Left-breast mammogram, cranio-caudal. 50 y/o patient.
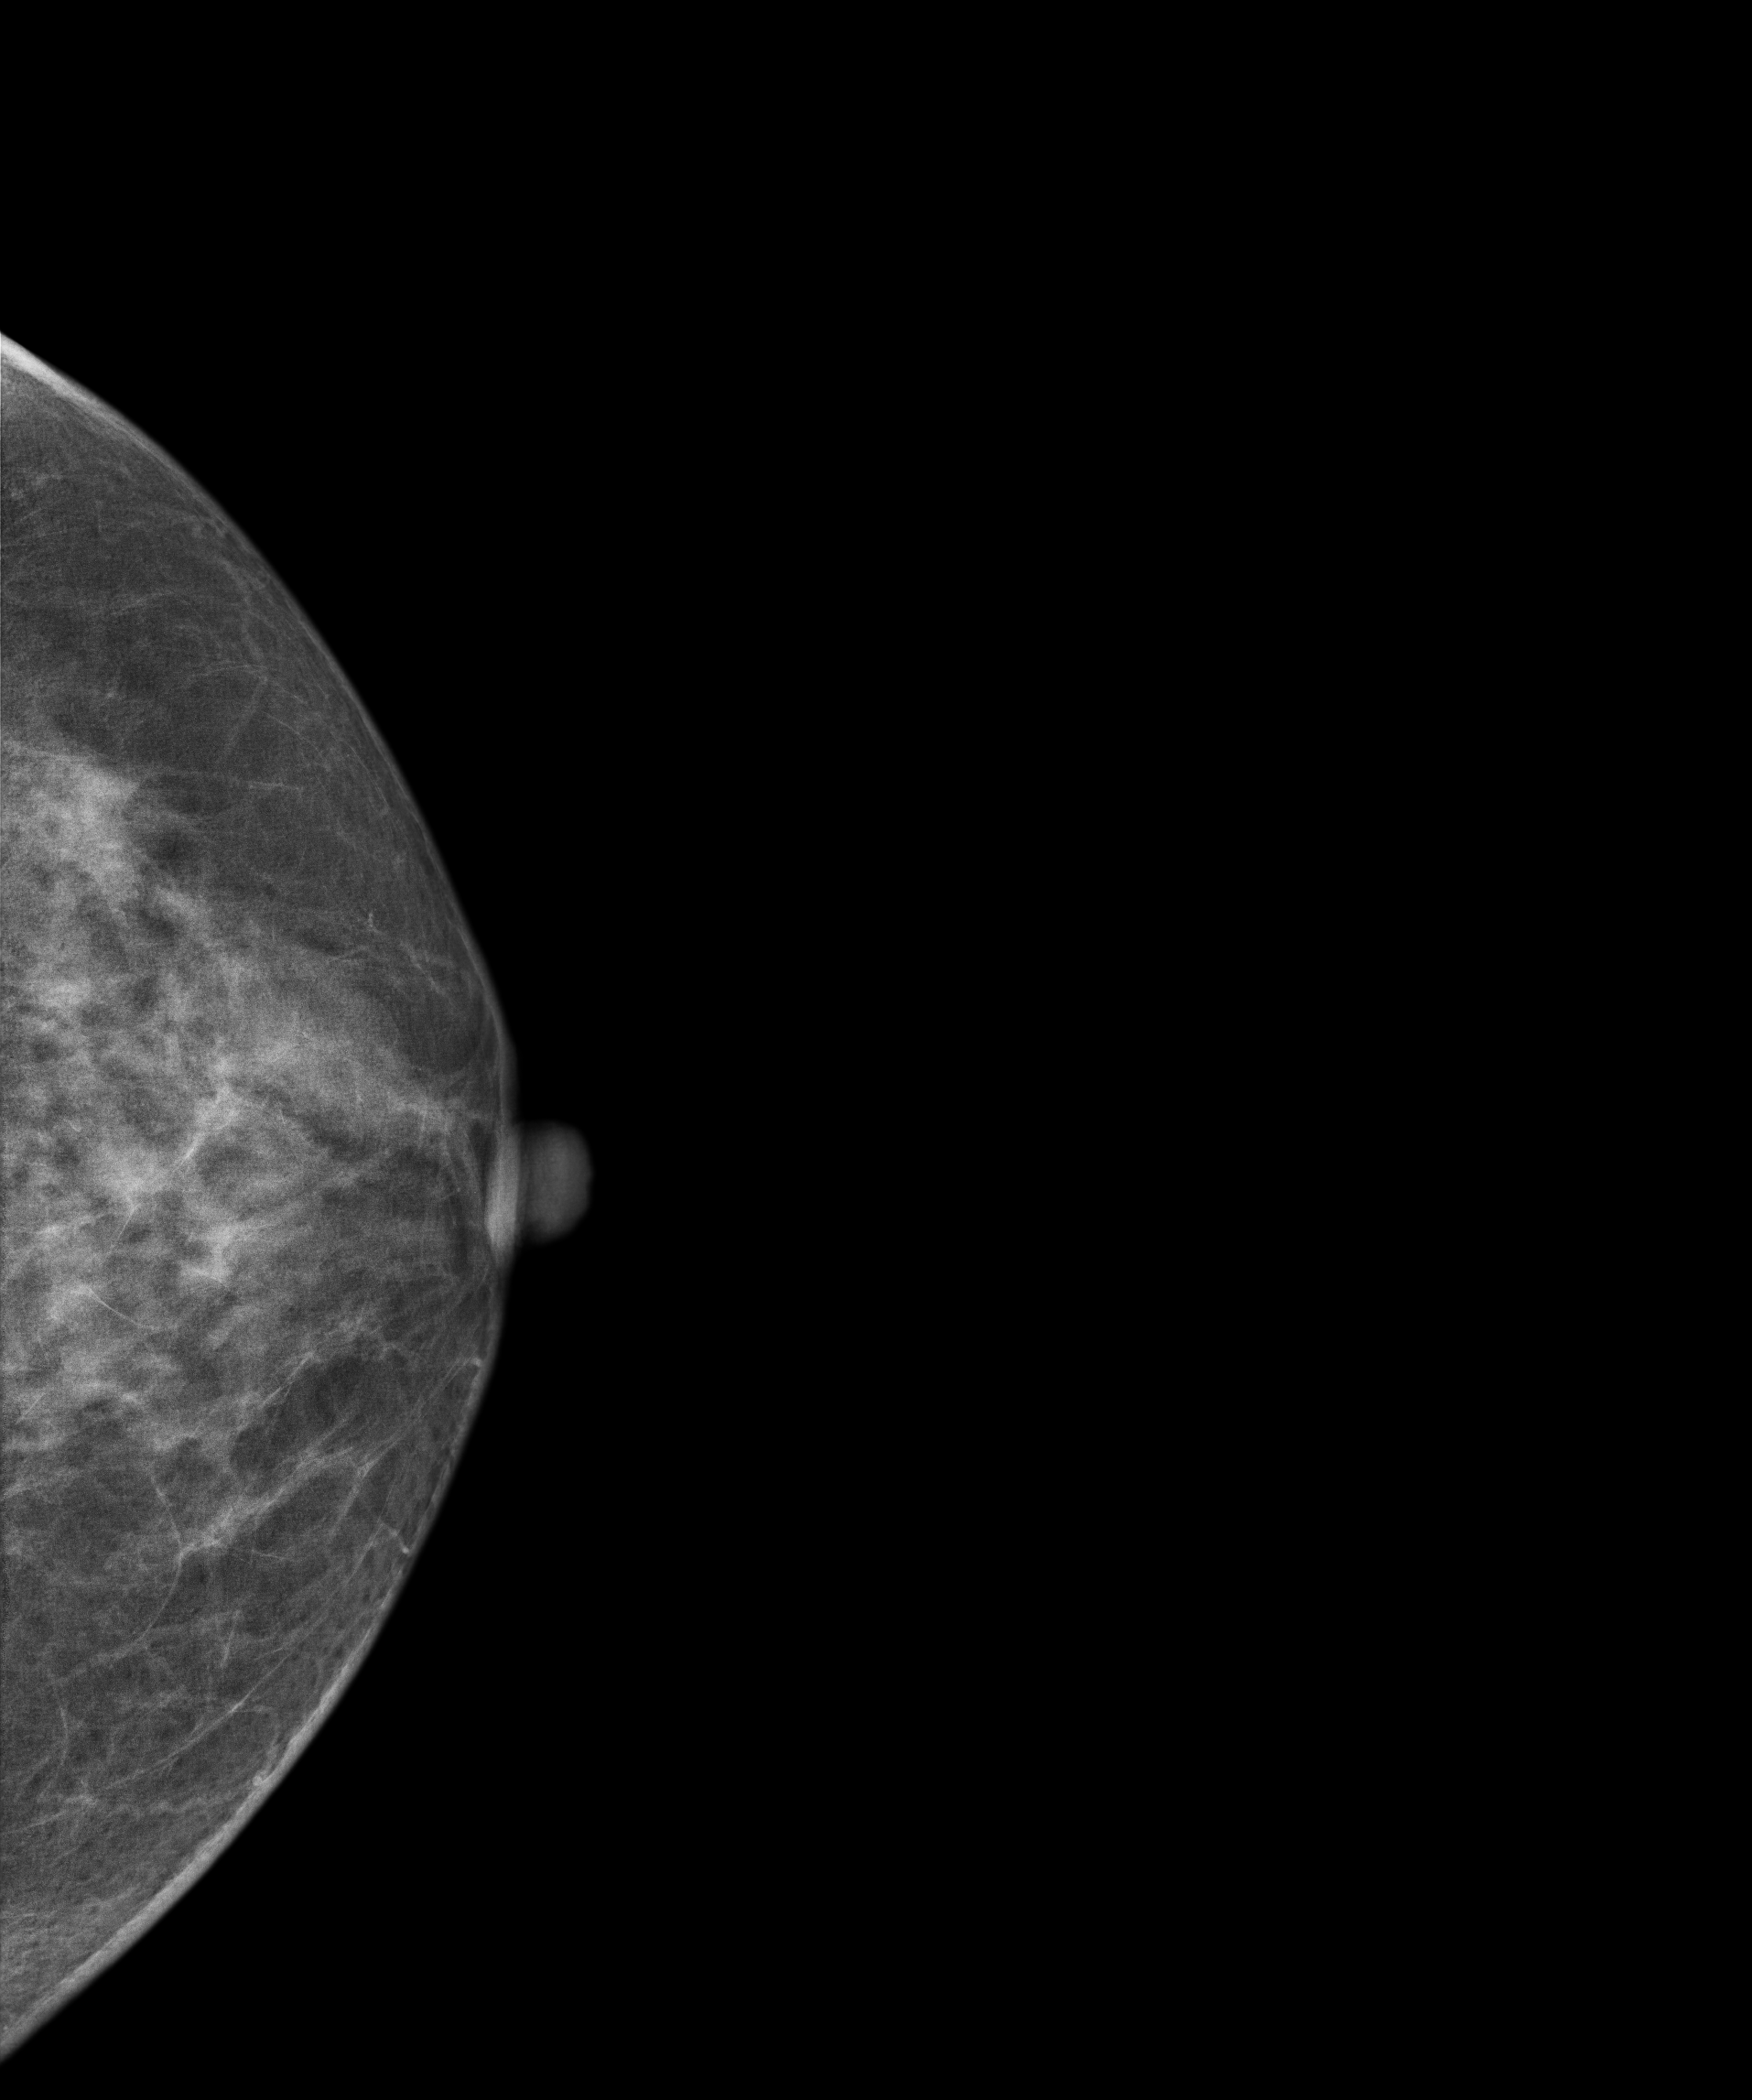
Contralateral breast — no documented abnormality on this side.